Mammogram — right MLO. 49-year-old patient.
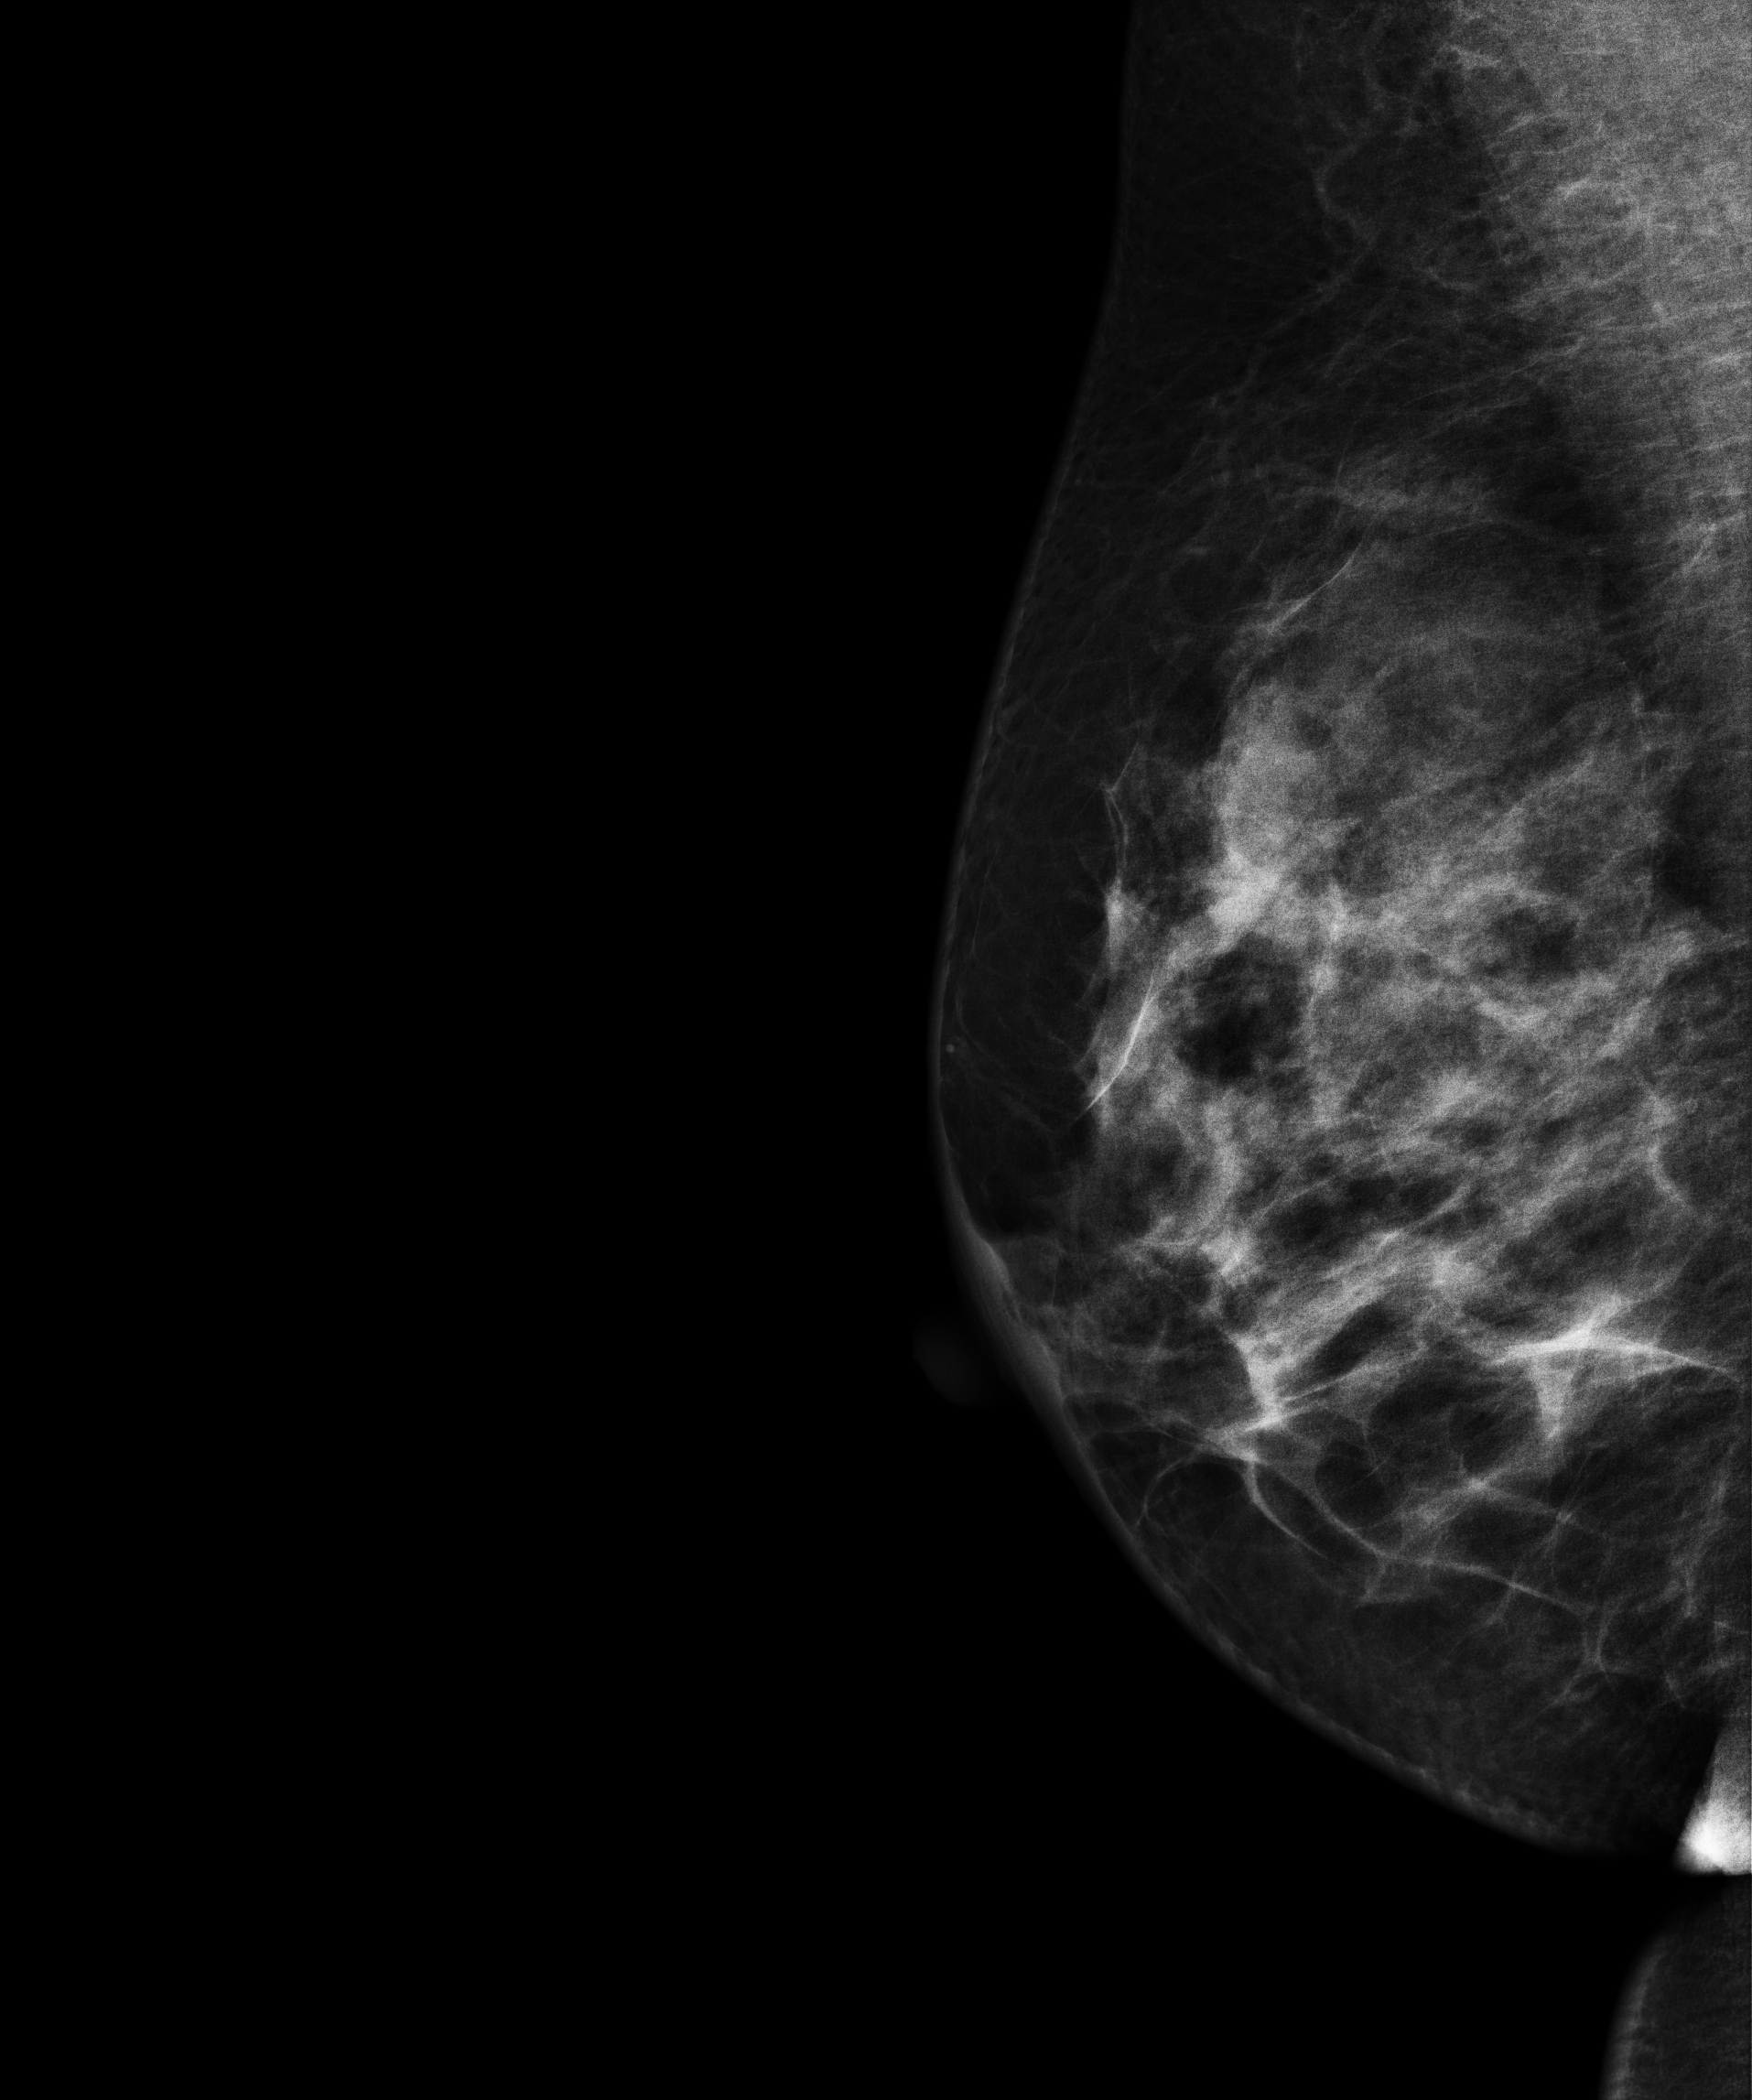
Contralateral breast — no documented abnormality on this side.